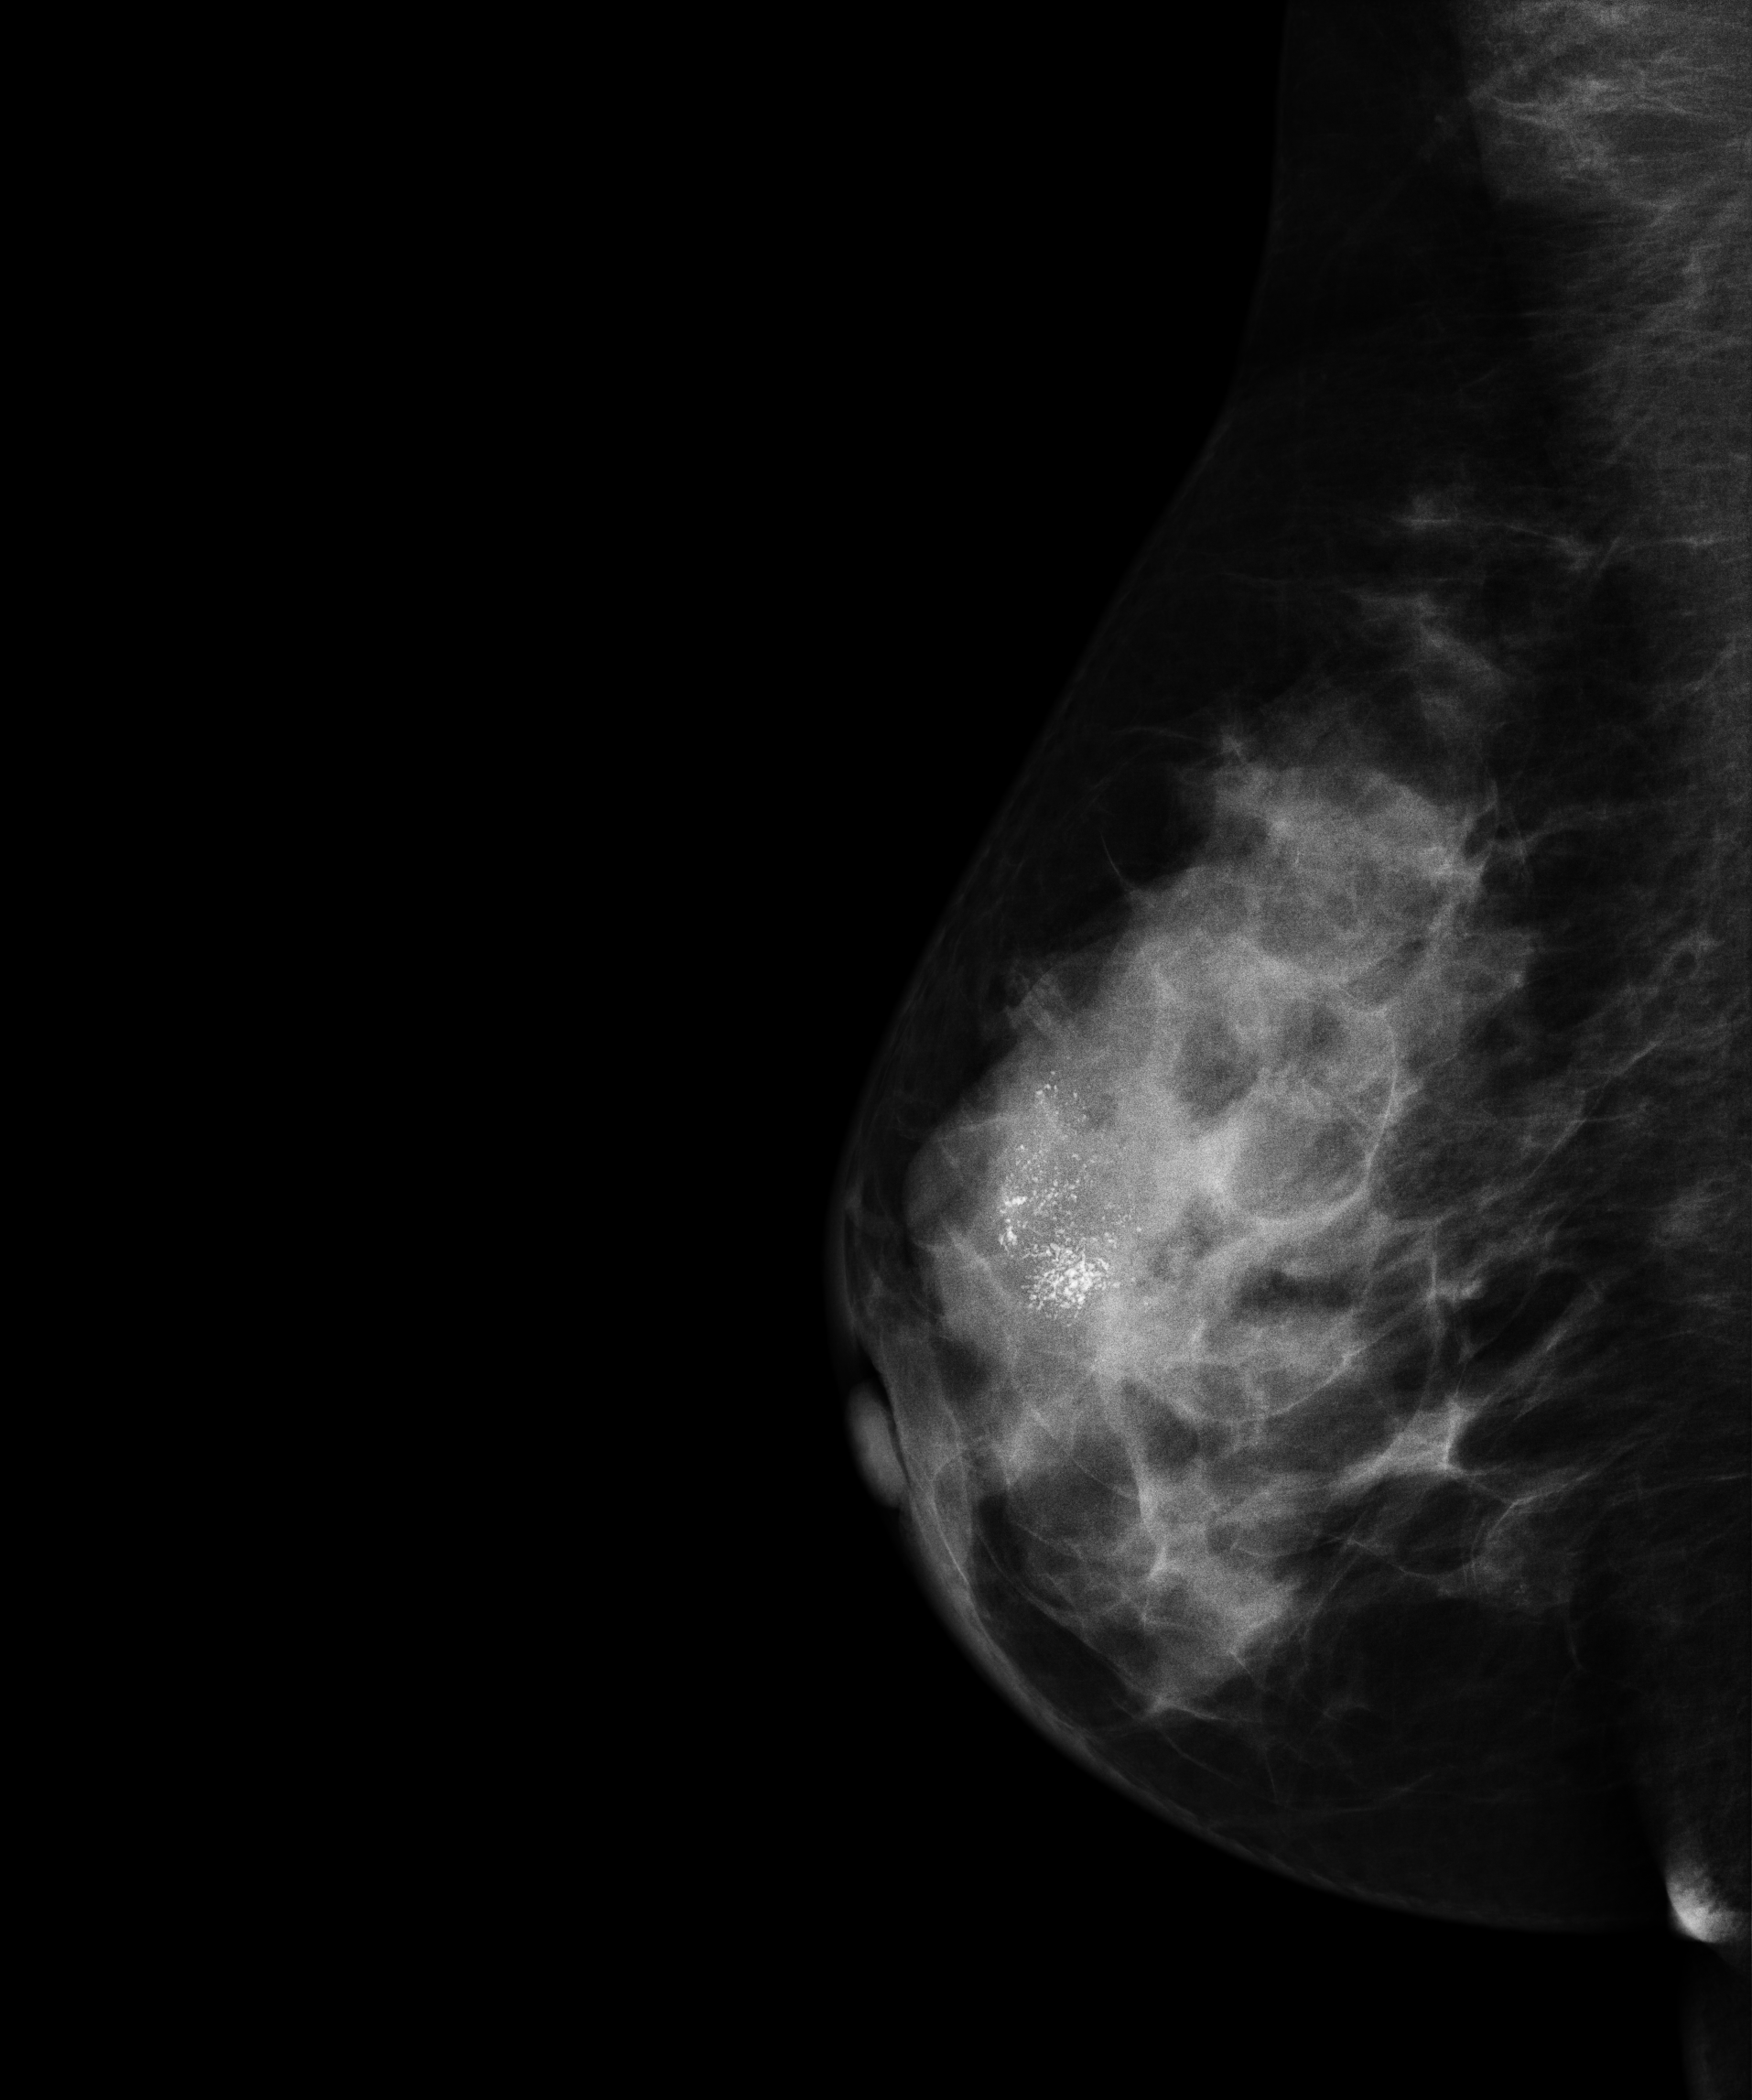
Digital mammography. Right breast, MLO projection. 49-year-old patient.
This breast has a mass and calcifications, biopsy-confirmed malignant.